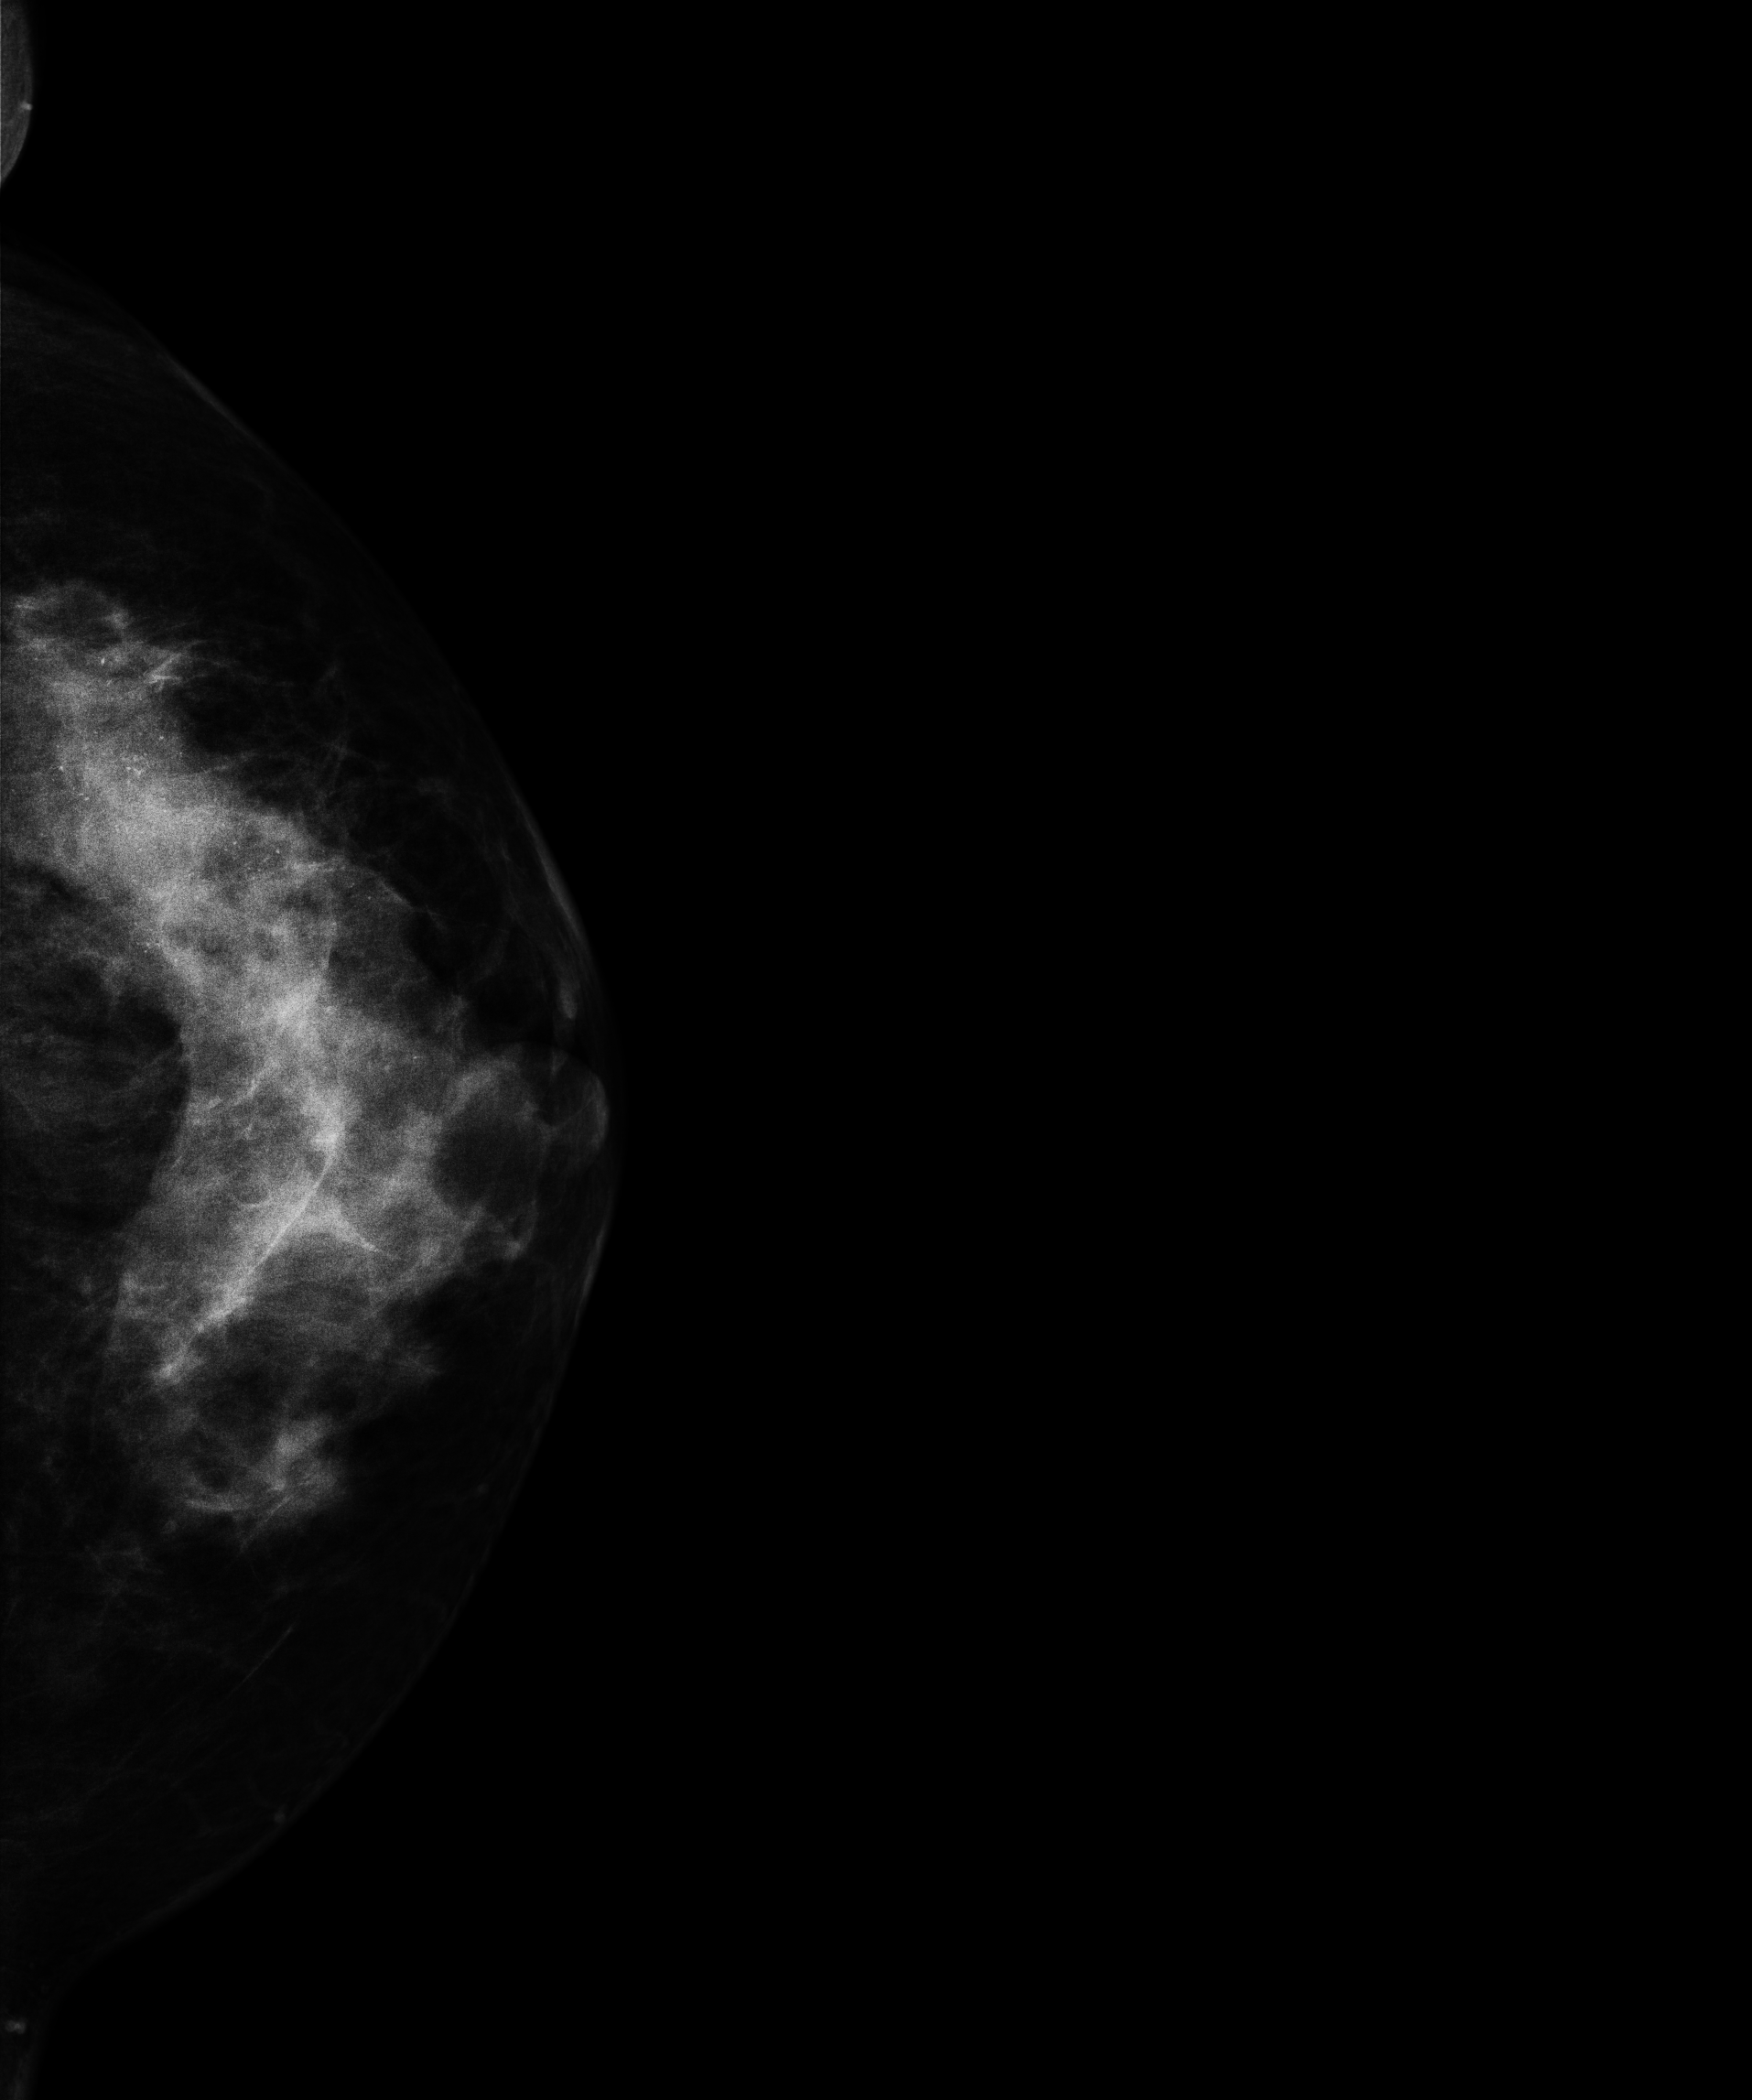
Mammogram — left CC. 43 y/o patient.
This breast has a mass and calcifications, histologically confirmed malignant. Molecular subtype: HER2-enriched.